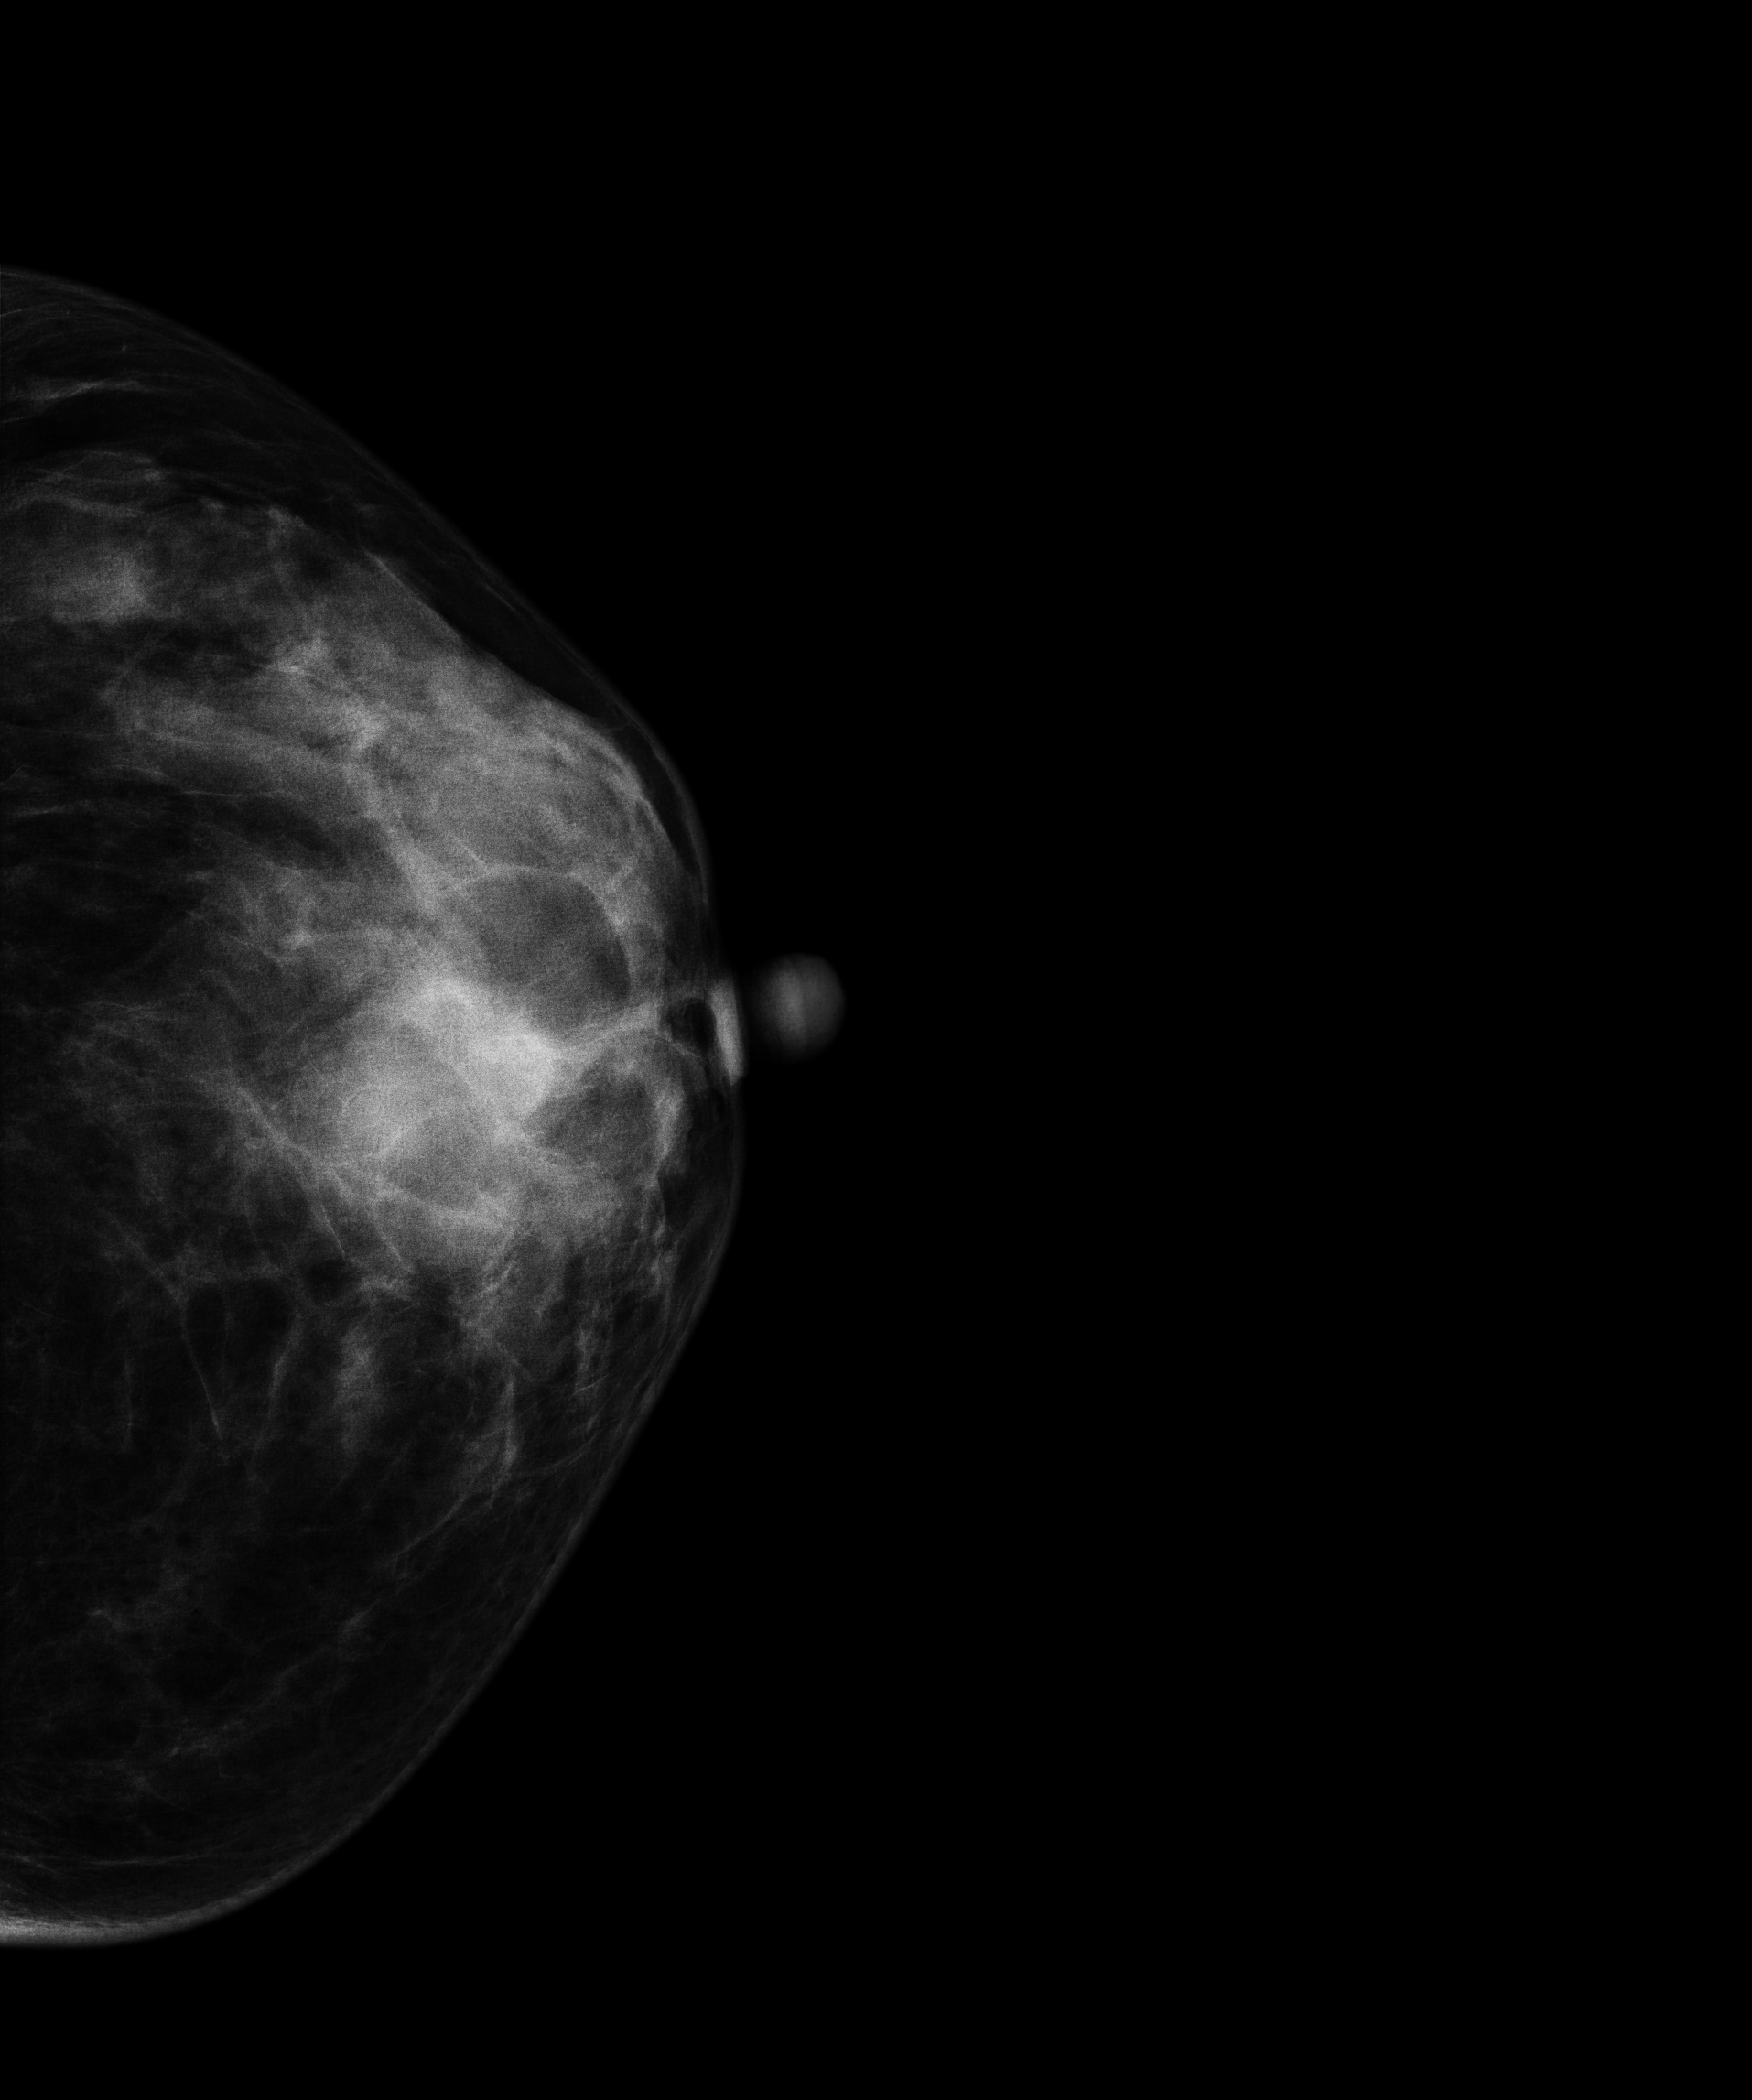
Mammogram, left breast, cranio-caudal view. 41 y/o patient.
This breast has a mass, histologically confirmed malignant. Molecular subtype: luminal B.